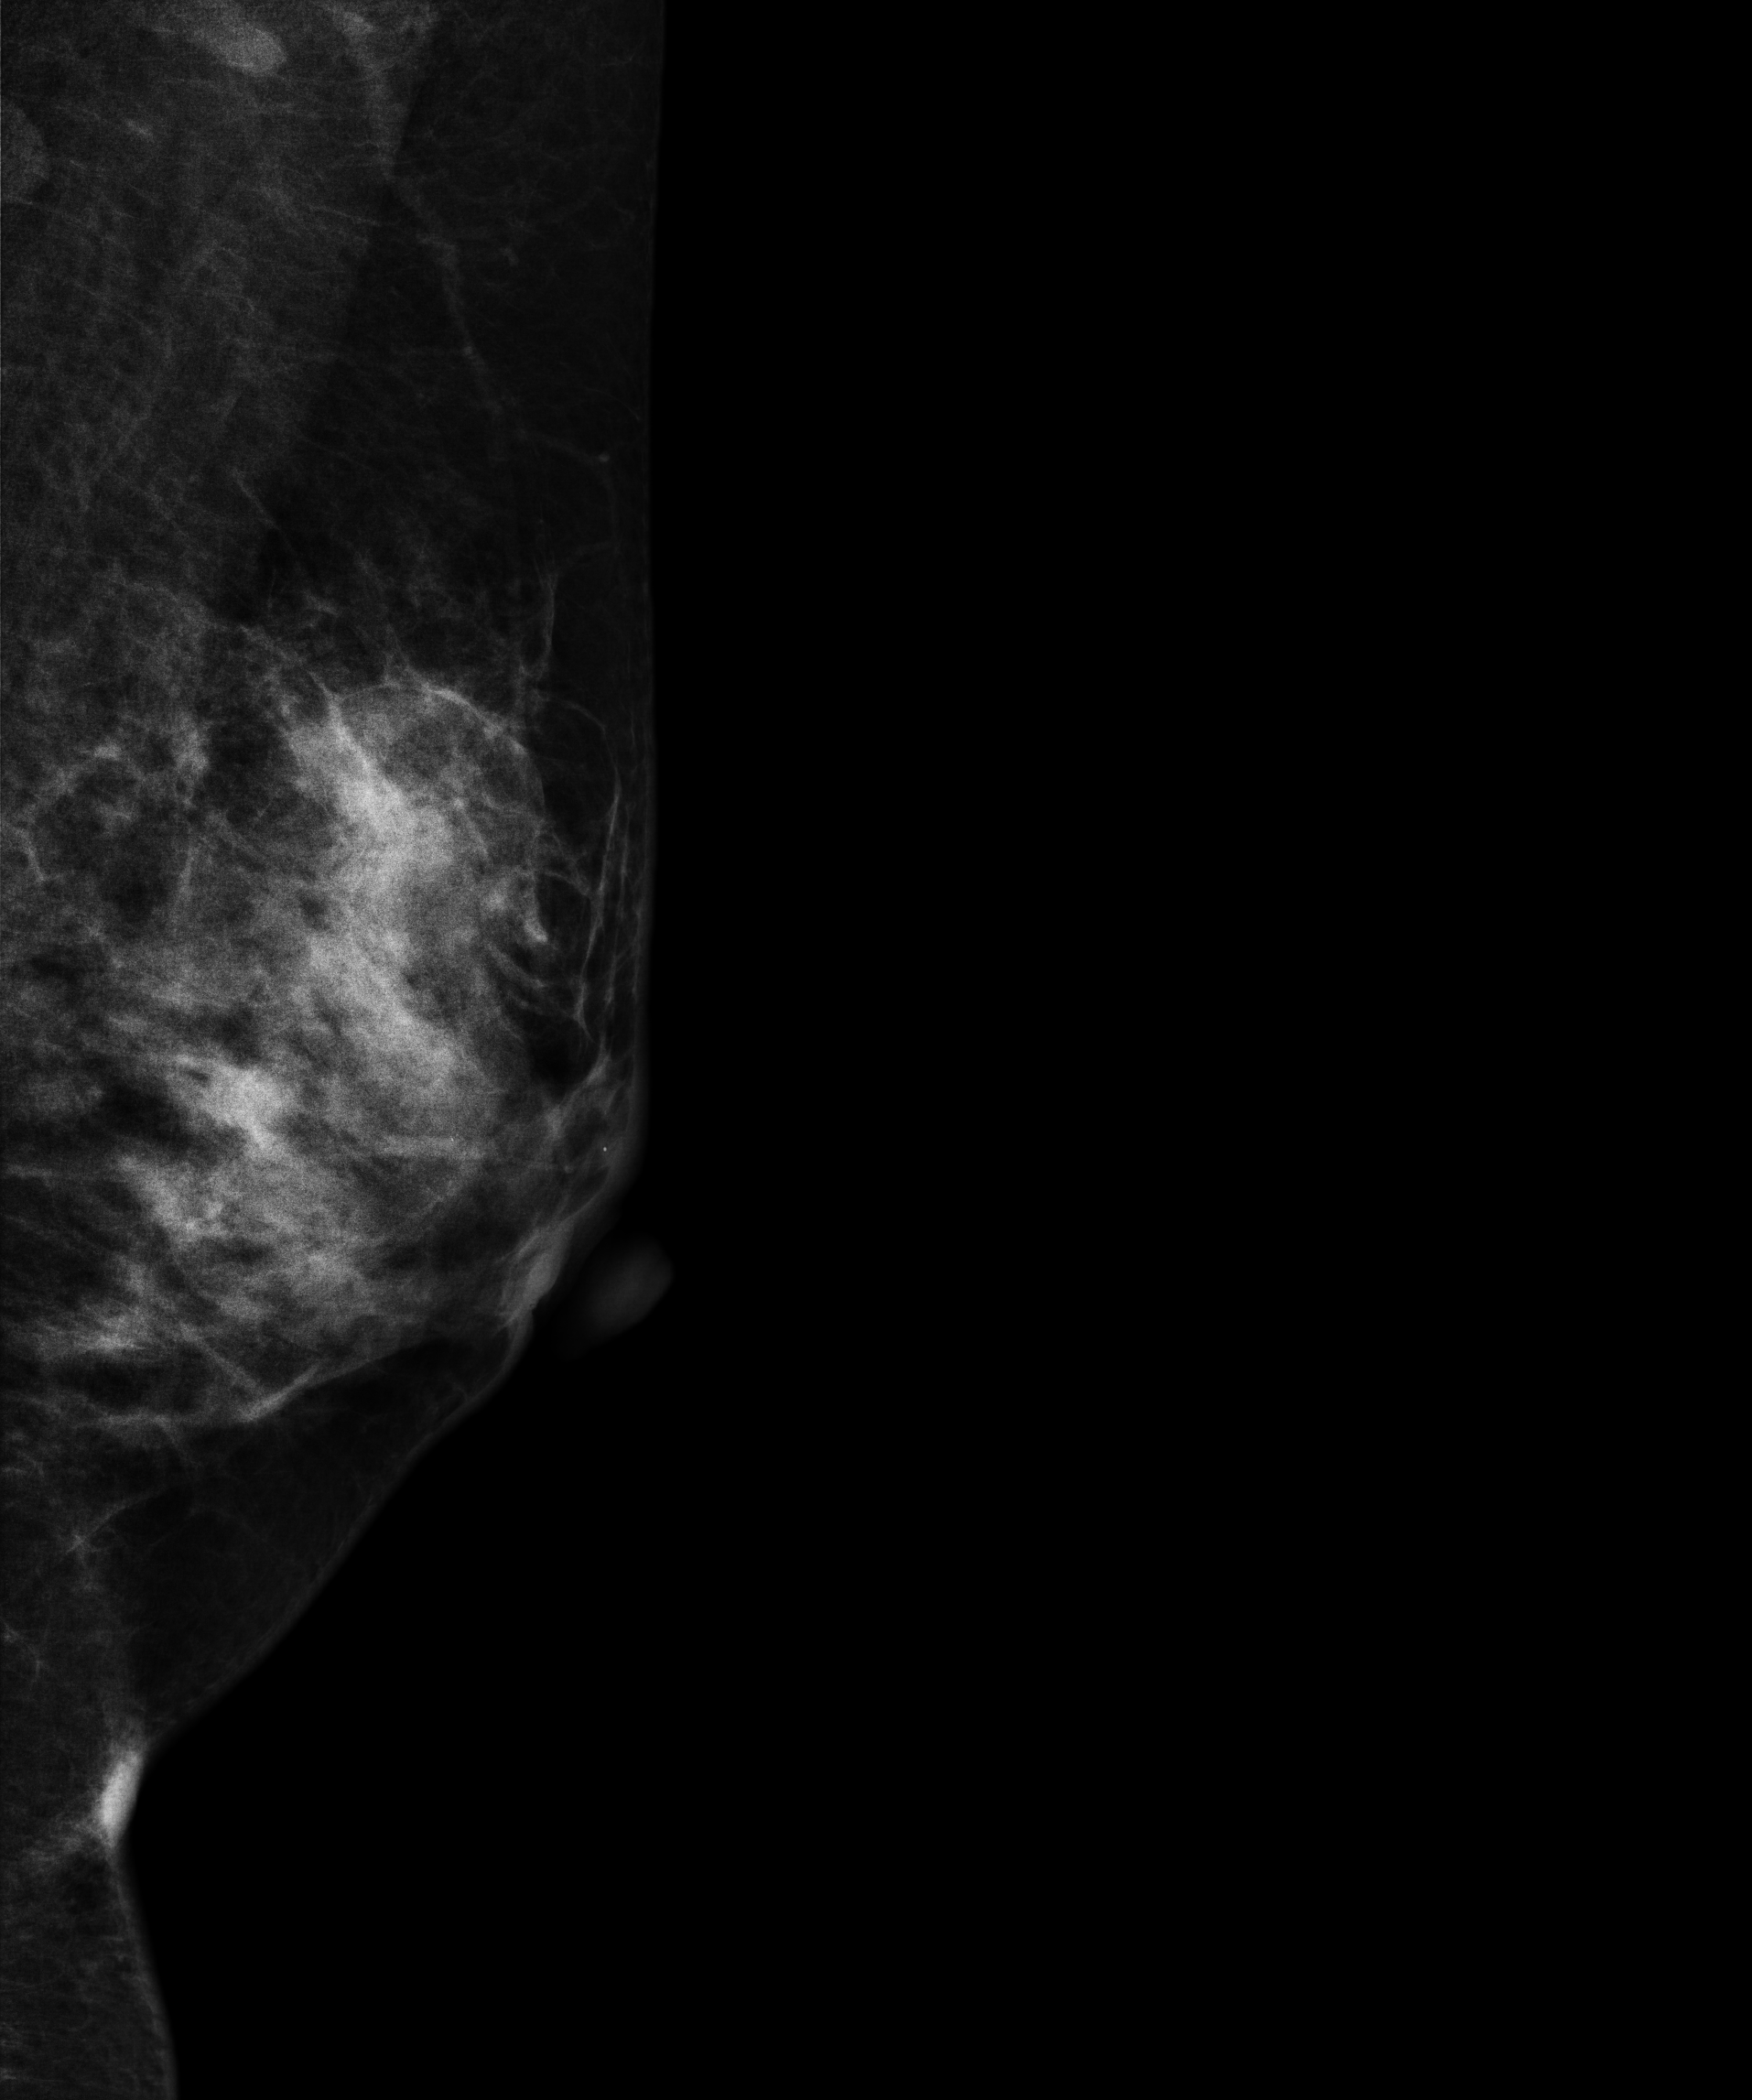
Mammogram — left medio-lateral oblique. 39-year-old patient.
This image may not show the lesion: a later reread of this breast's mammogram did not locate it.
This breast has a mass, biopsy-confirmed malignant.